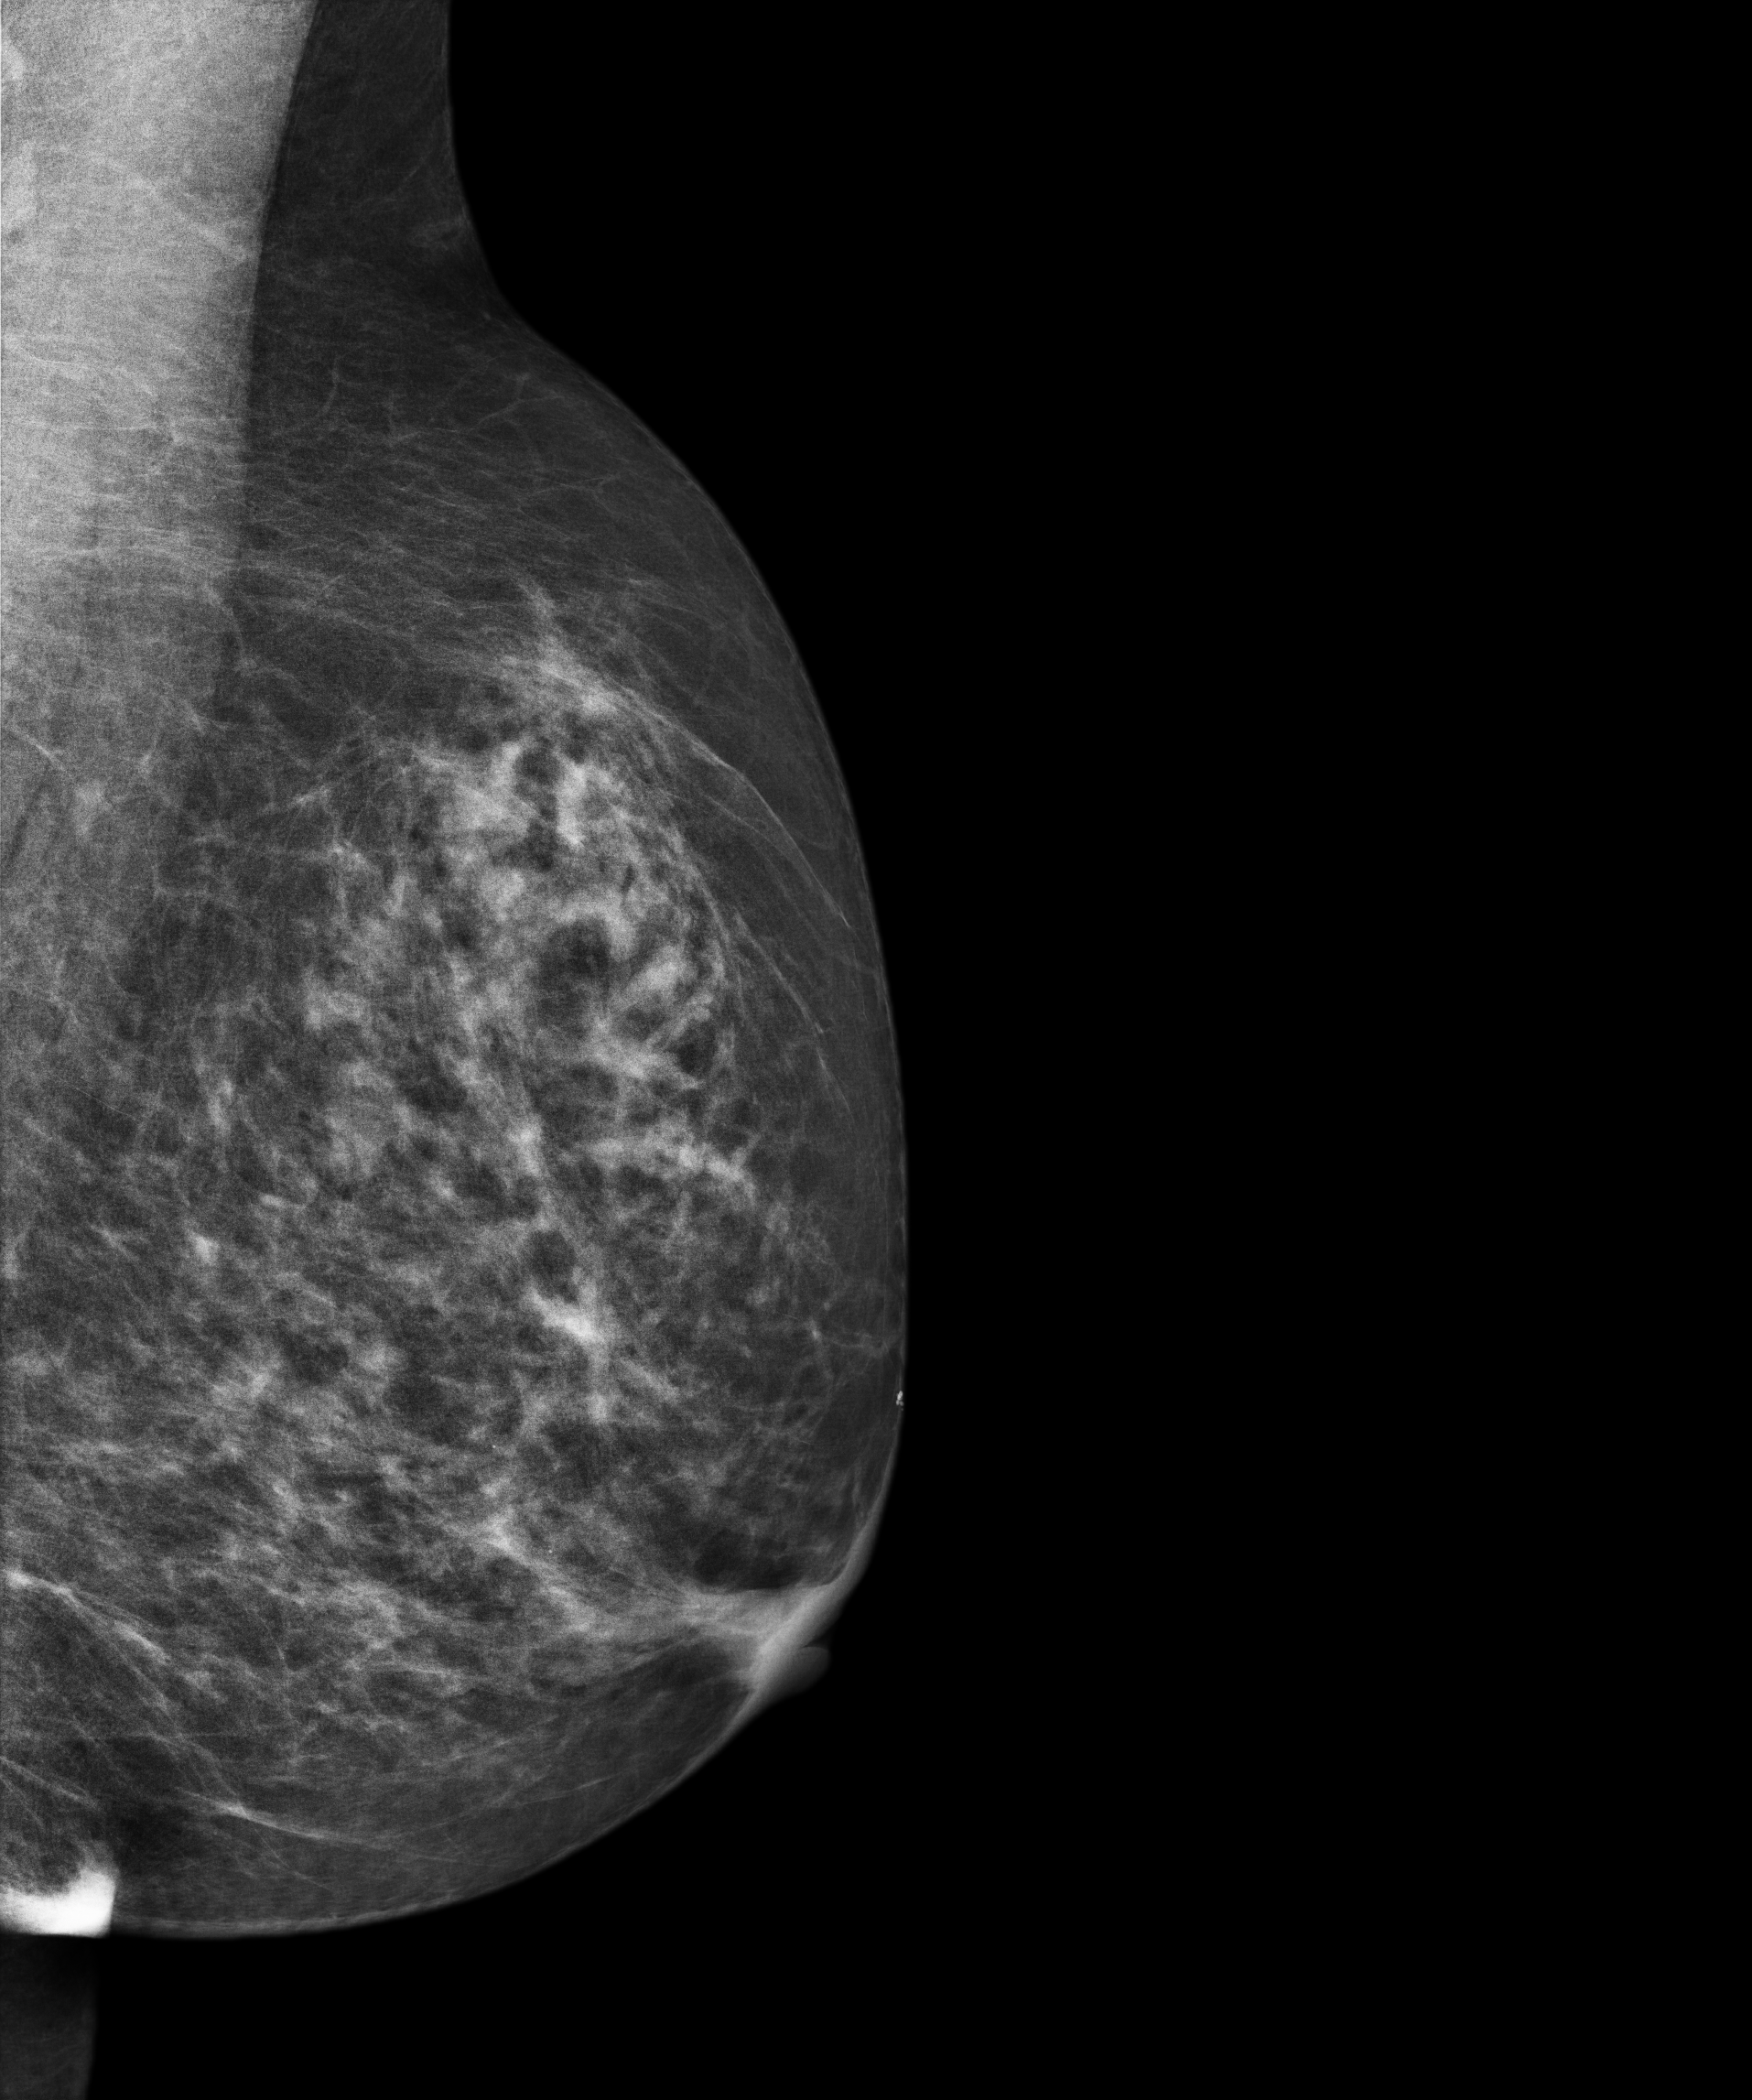
Digital mammography. Left breast, medio-lateral oblique projection. Patient age 57.
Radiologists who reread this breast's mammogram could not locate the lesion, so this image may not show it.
This breast has a mass, biopsy-confirmed malignant.